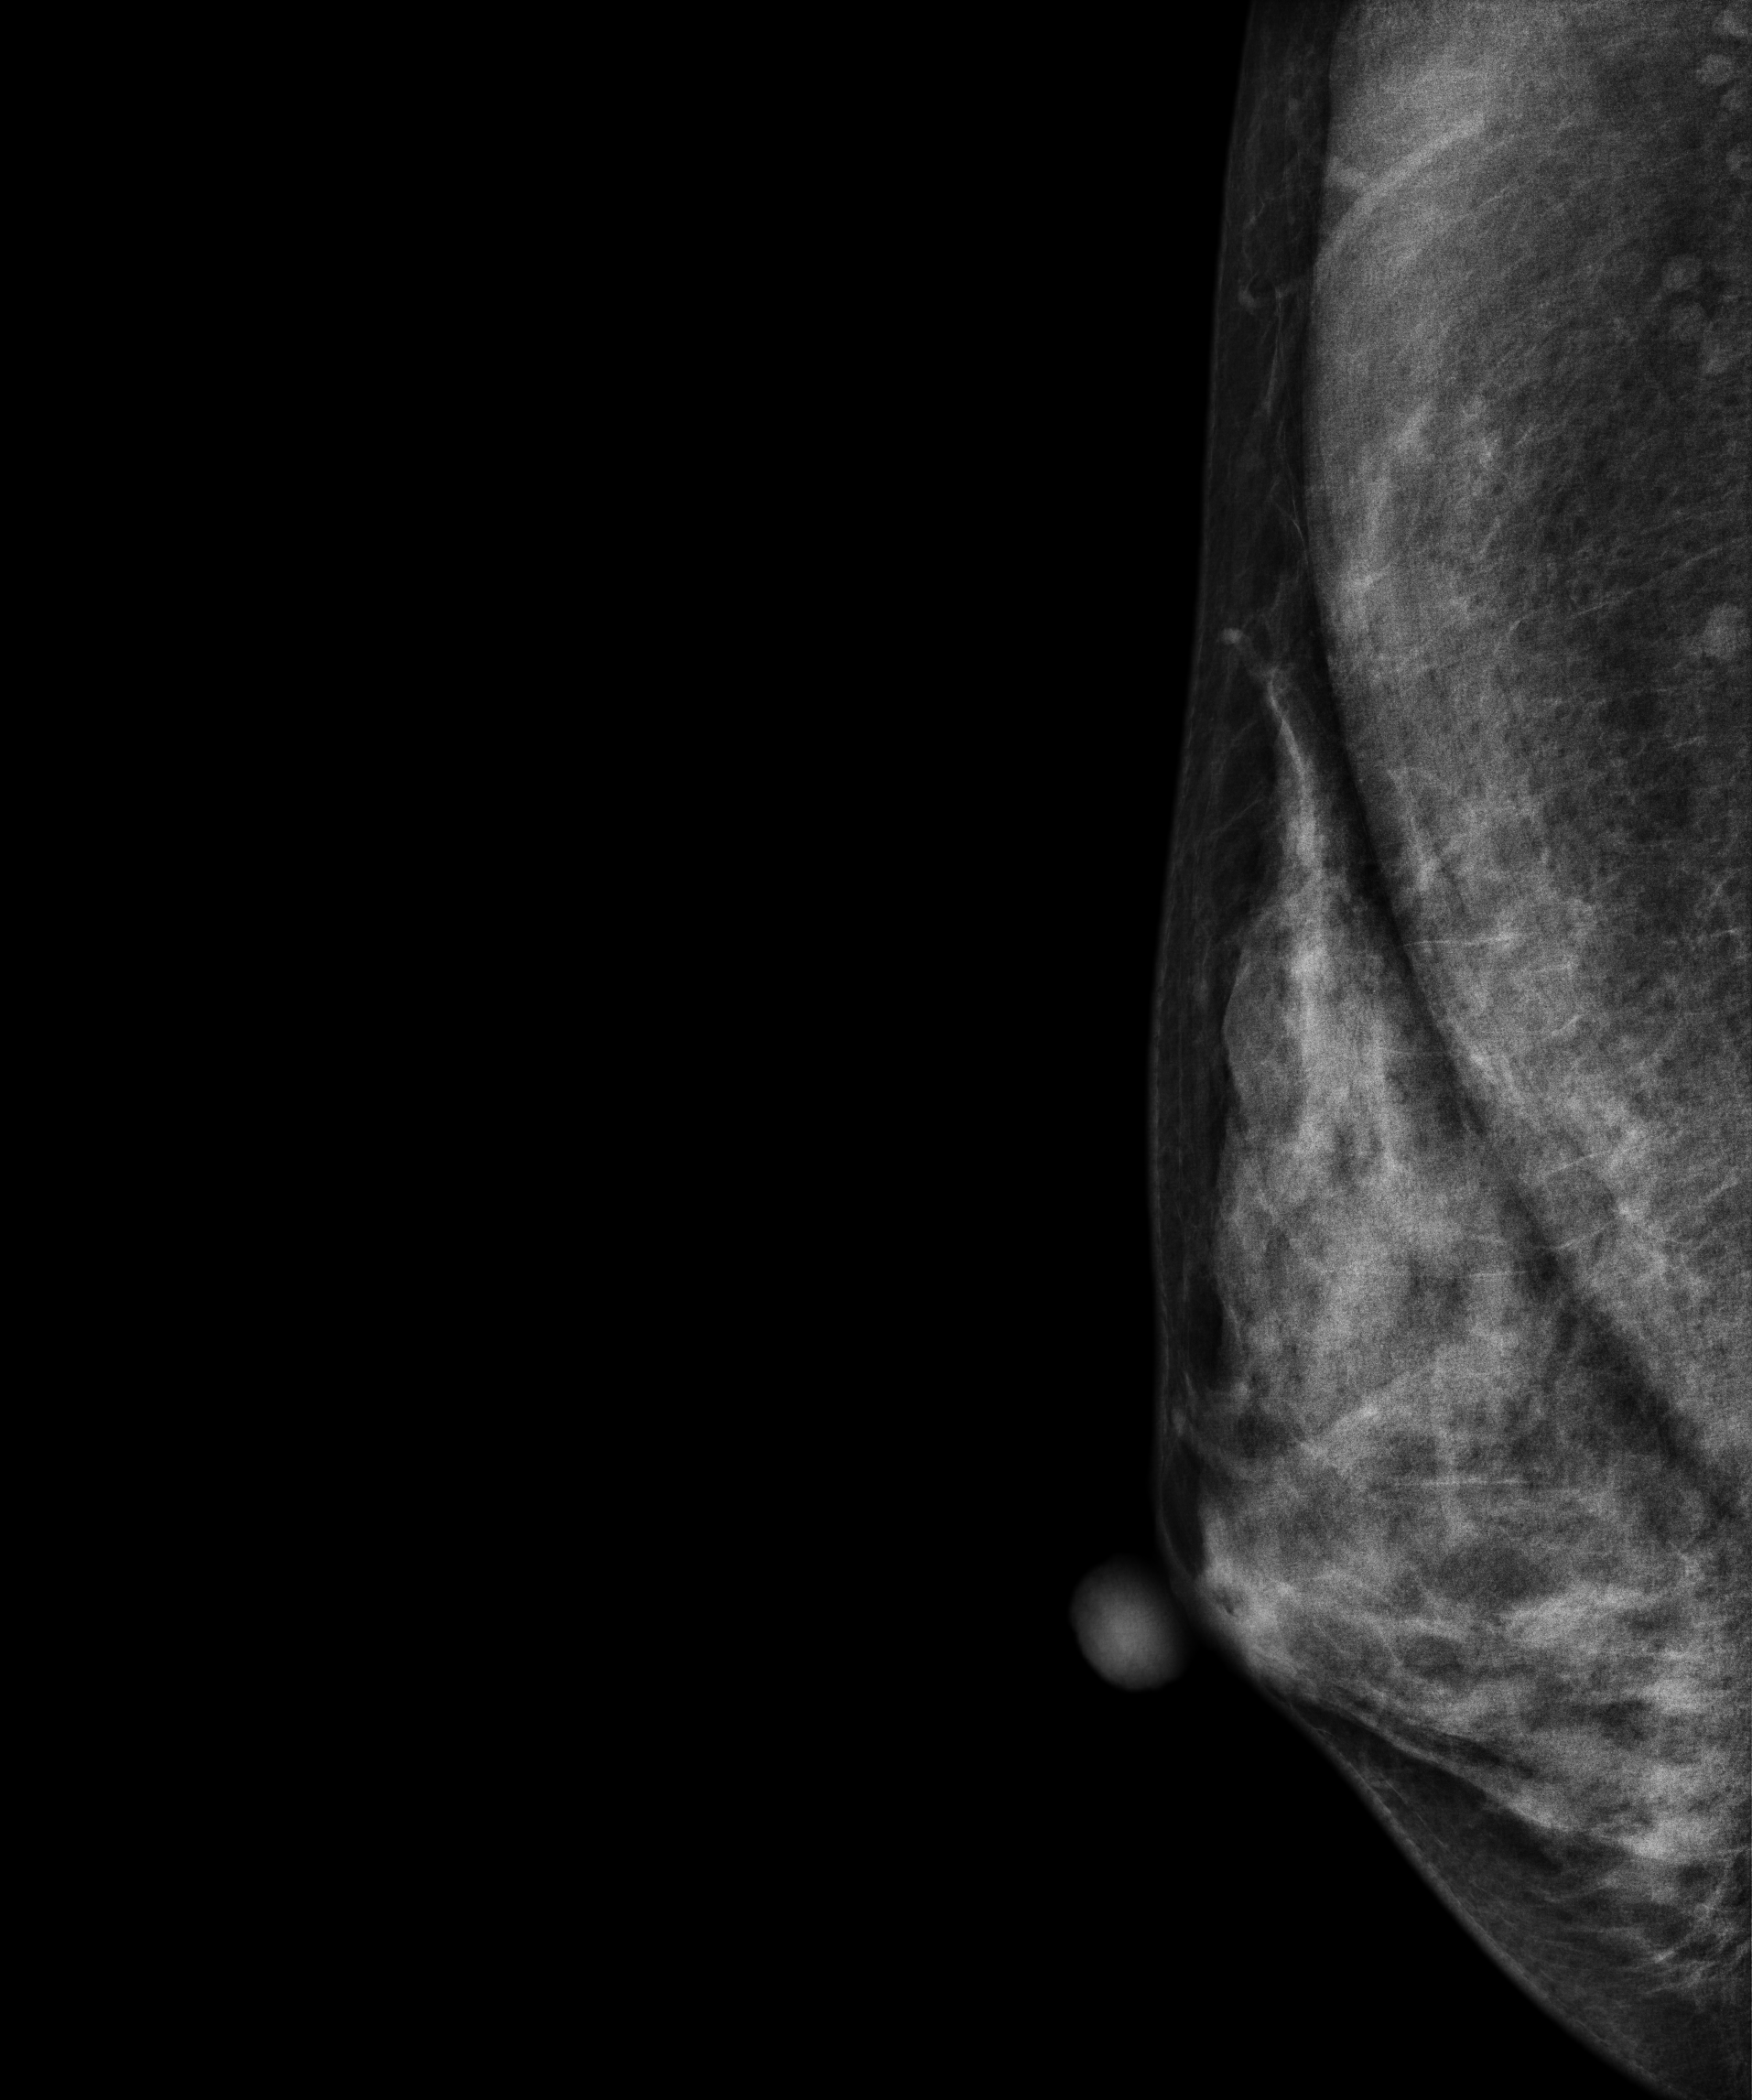
Mammogram, right breast, MLO view. 46 y/o patient.
Contralateral breast — no documented abnormality on this side.